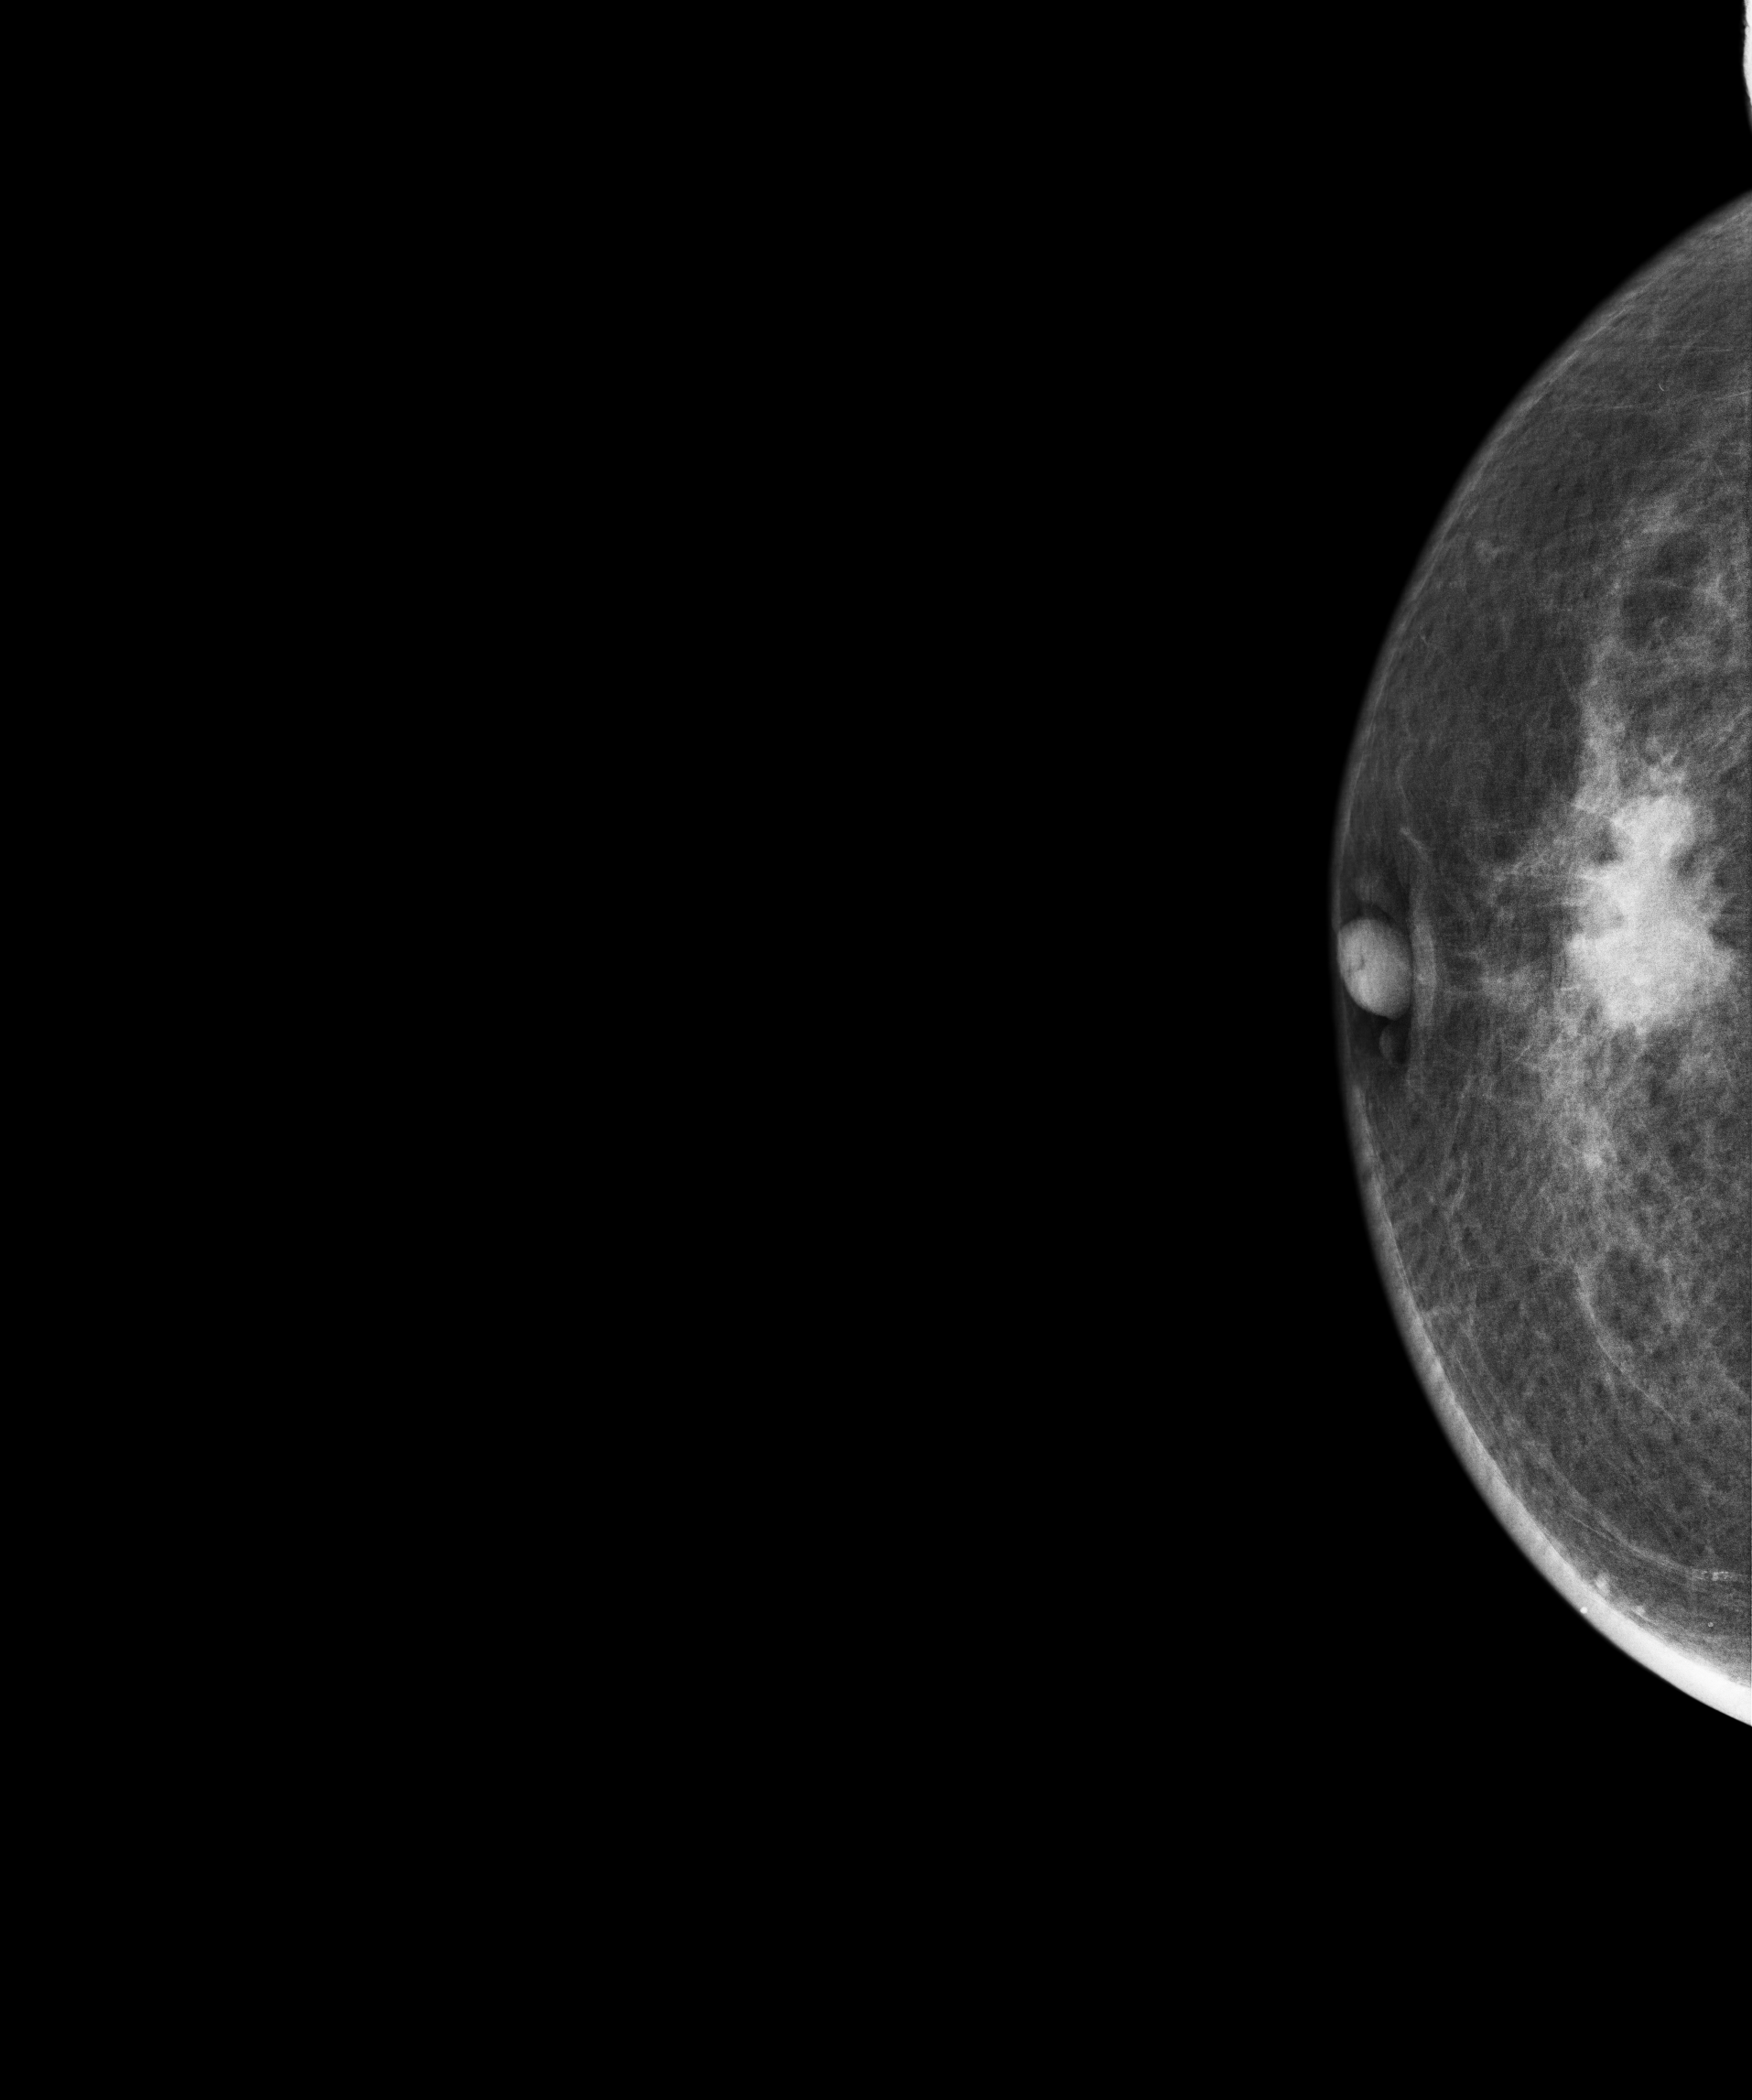
Mammogram, right breast, CC view. 78-year-old patient.
This breast has a mass, biopsy-confirmed malignant. Molecular subtype: luminal B.